Mammogram — left MLO. Patient age 44.
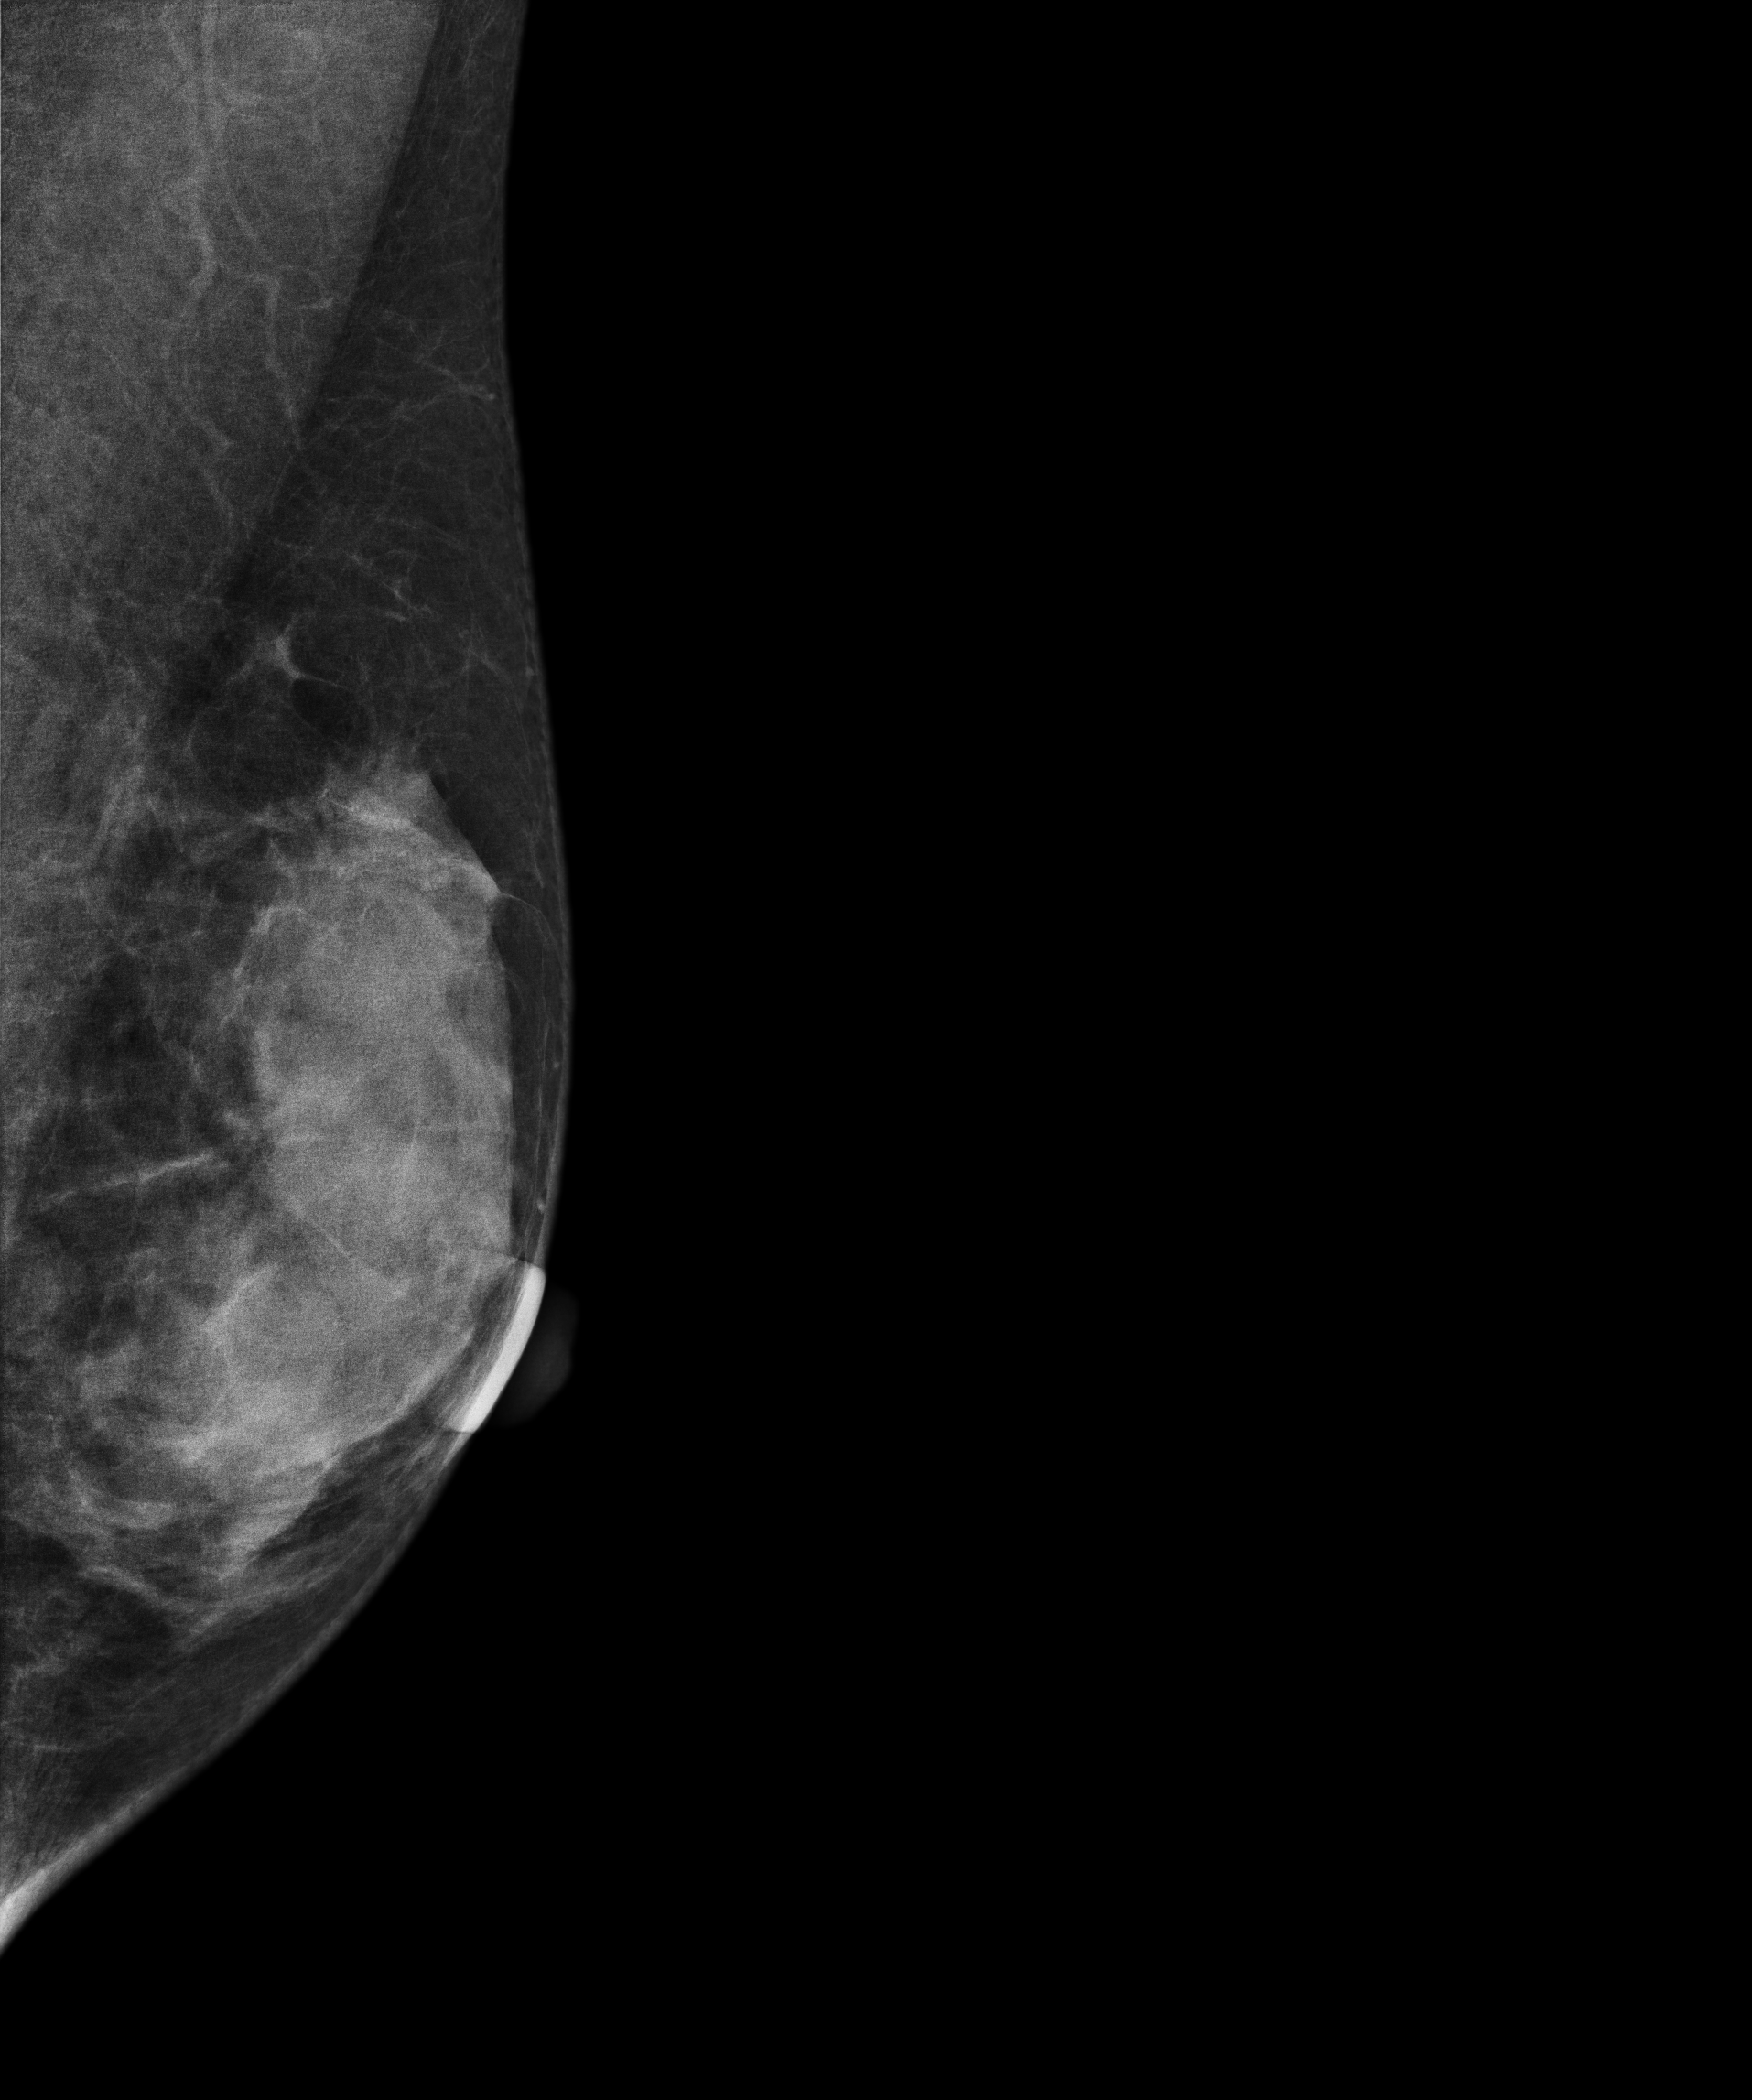
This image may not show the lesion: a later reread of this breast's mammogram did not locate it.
This breast has a mass, biopsy-confirmed benign.